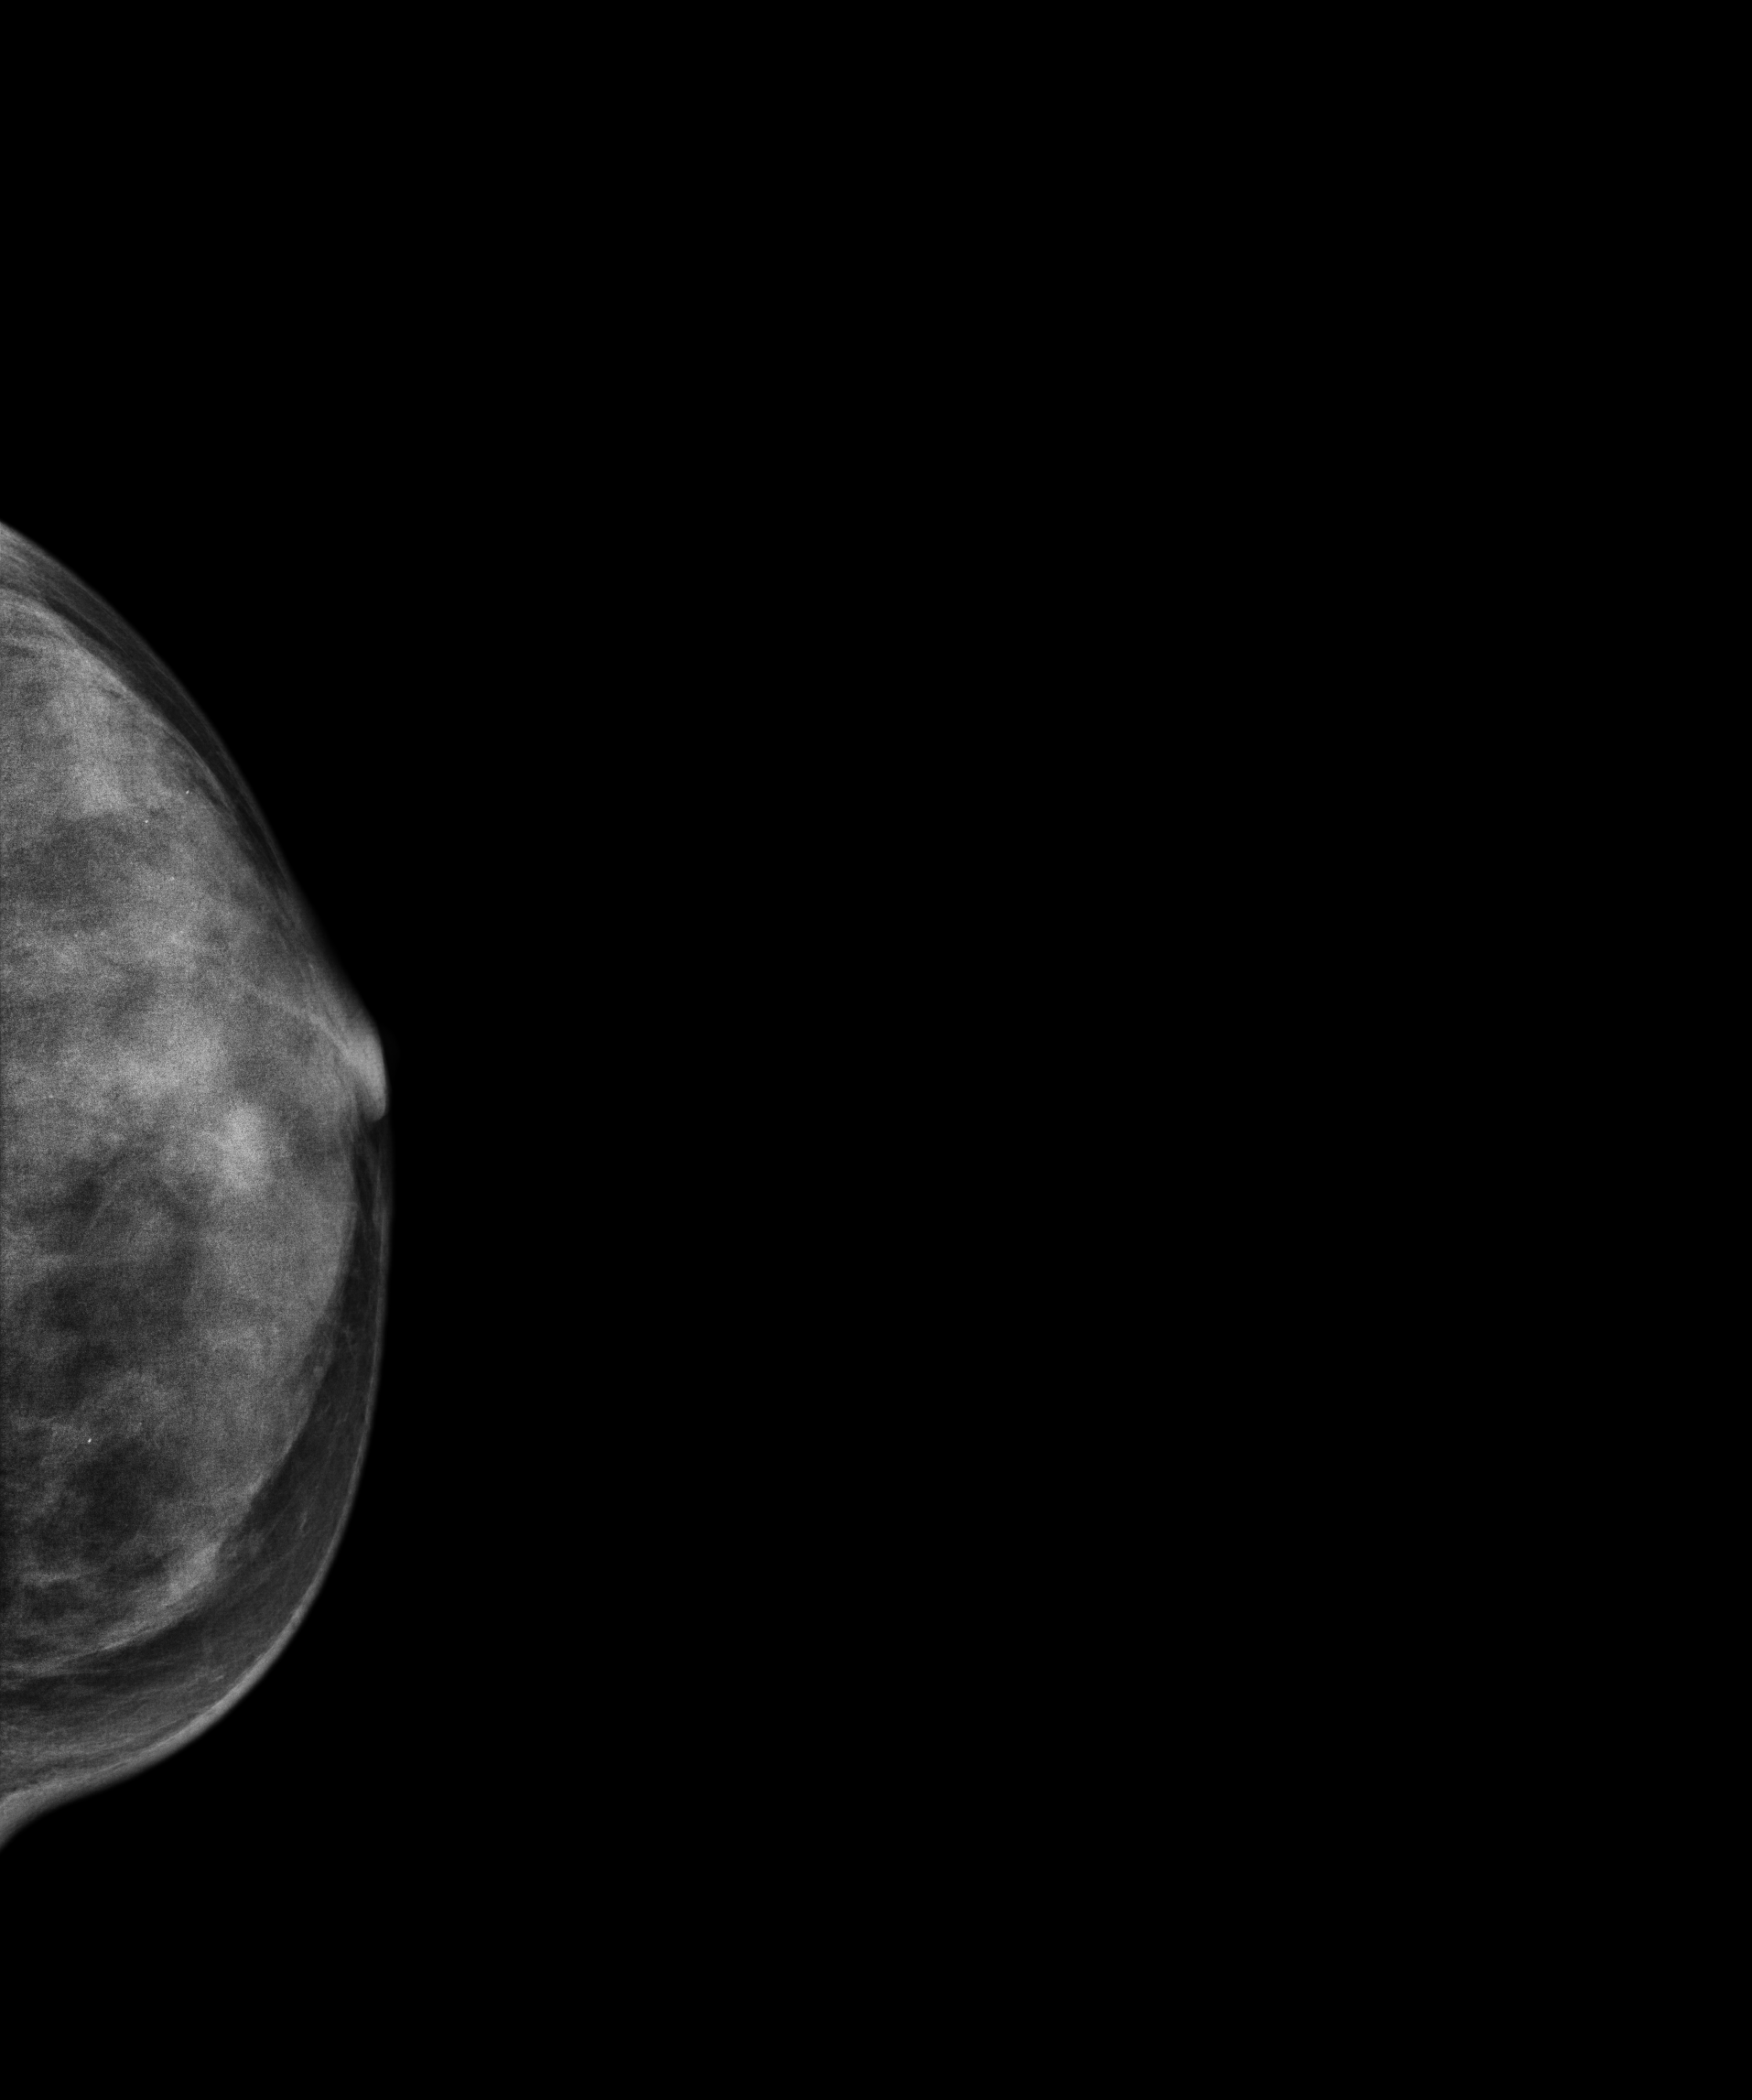
Left-breast mammogram, CC. 22 y/o patient.
This breast has calcifications, biopsy-proven benign.